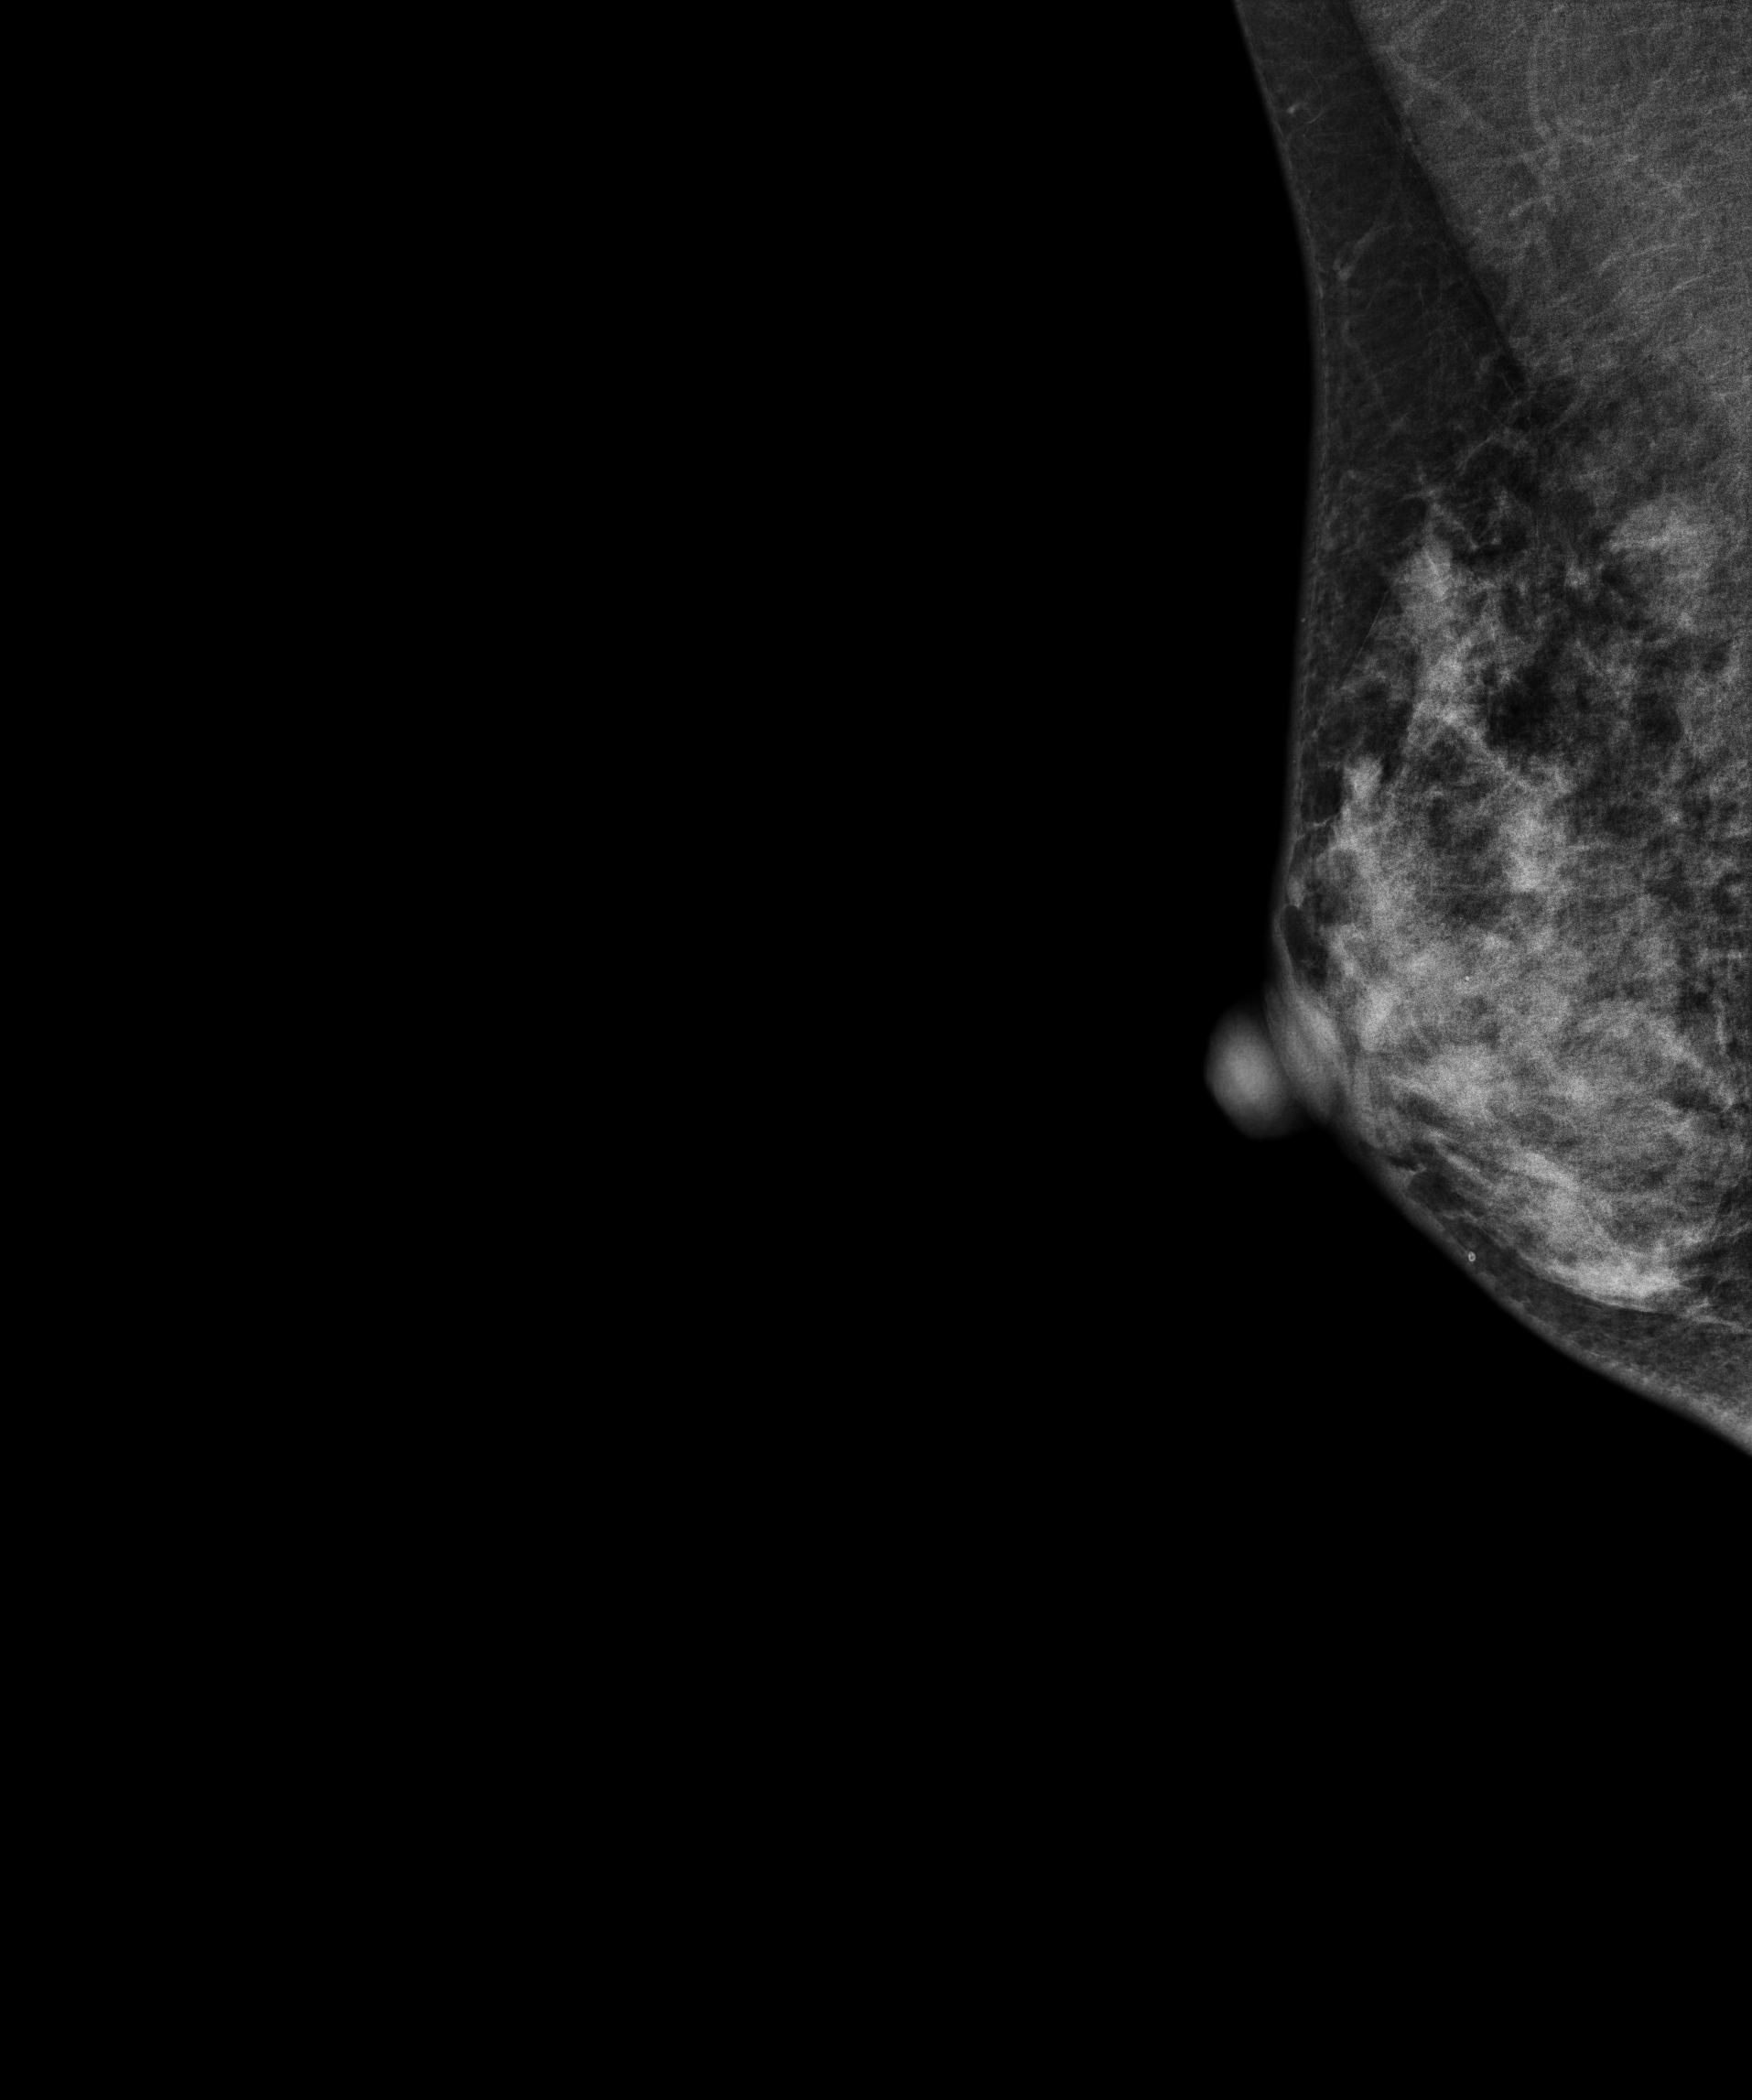
Mammogram, right breast, MLO view. 45 y/o patient.
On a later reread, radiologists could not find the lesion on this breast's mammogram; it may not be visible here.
This breast has a mass, biopsy-confirmed benign.